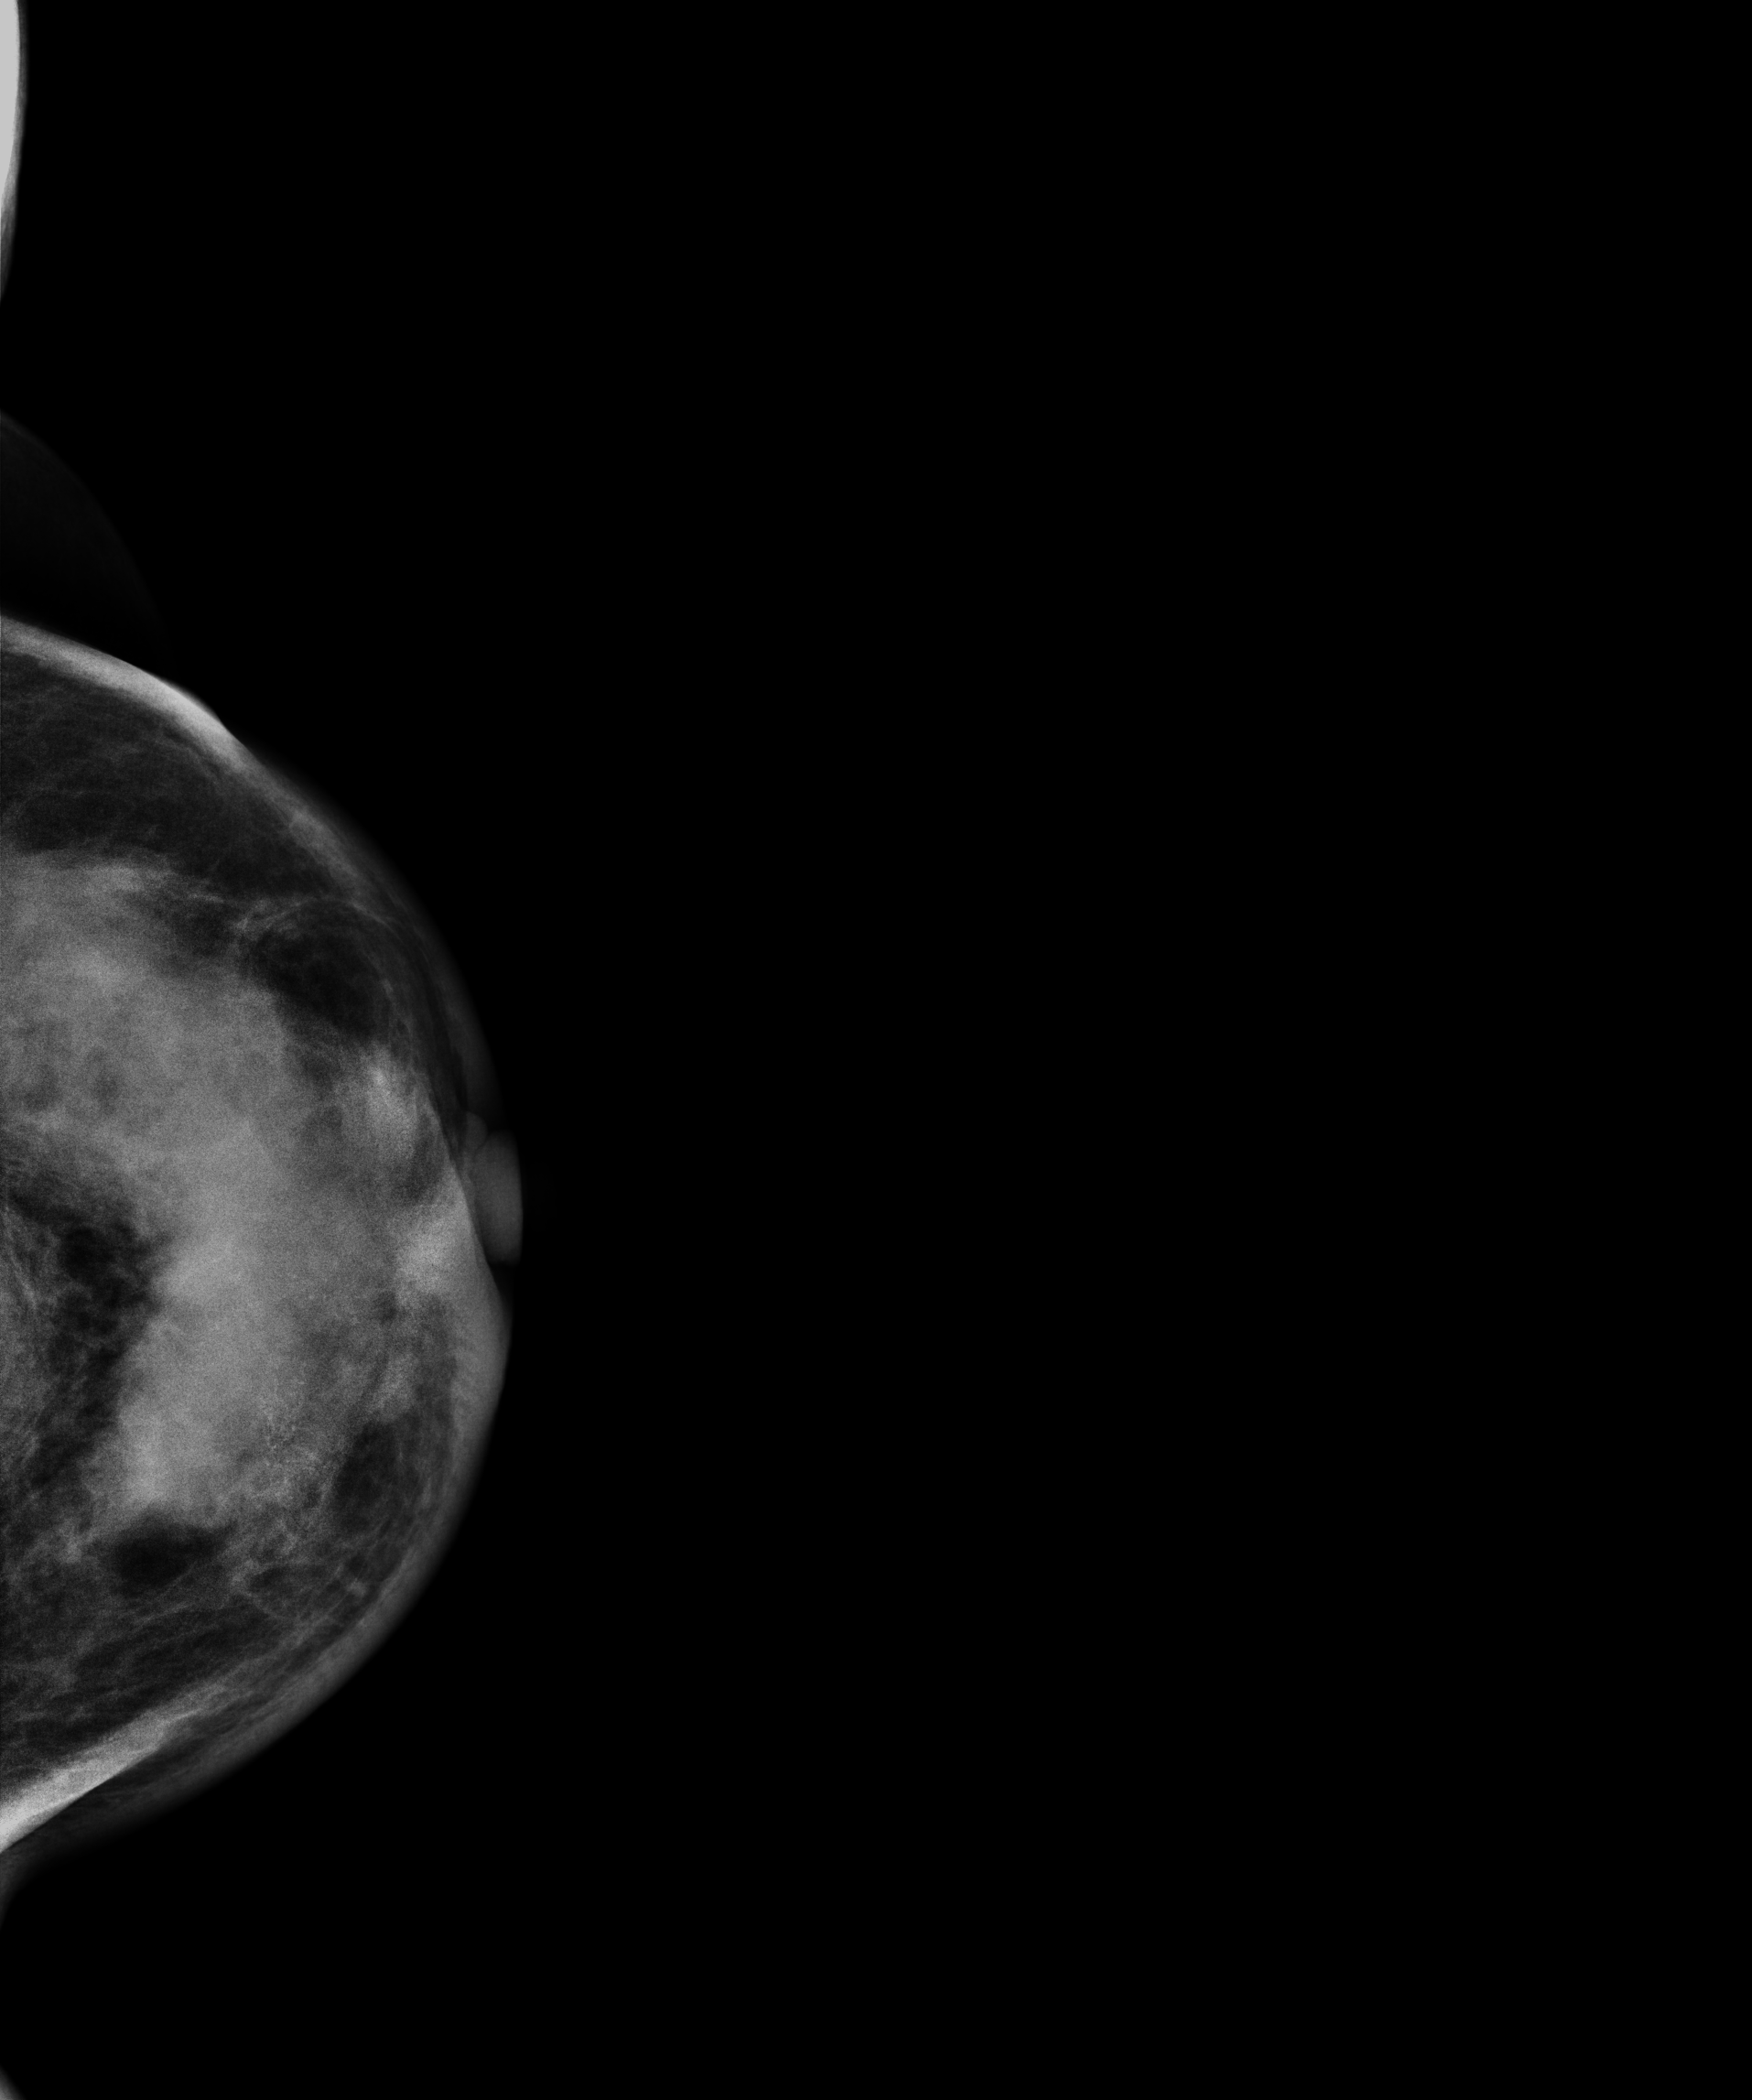
Mammogram, left breast, CC view. Patient age 41.
This breast has a mass and calcifications, biopsy-confirmed malignant.